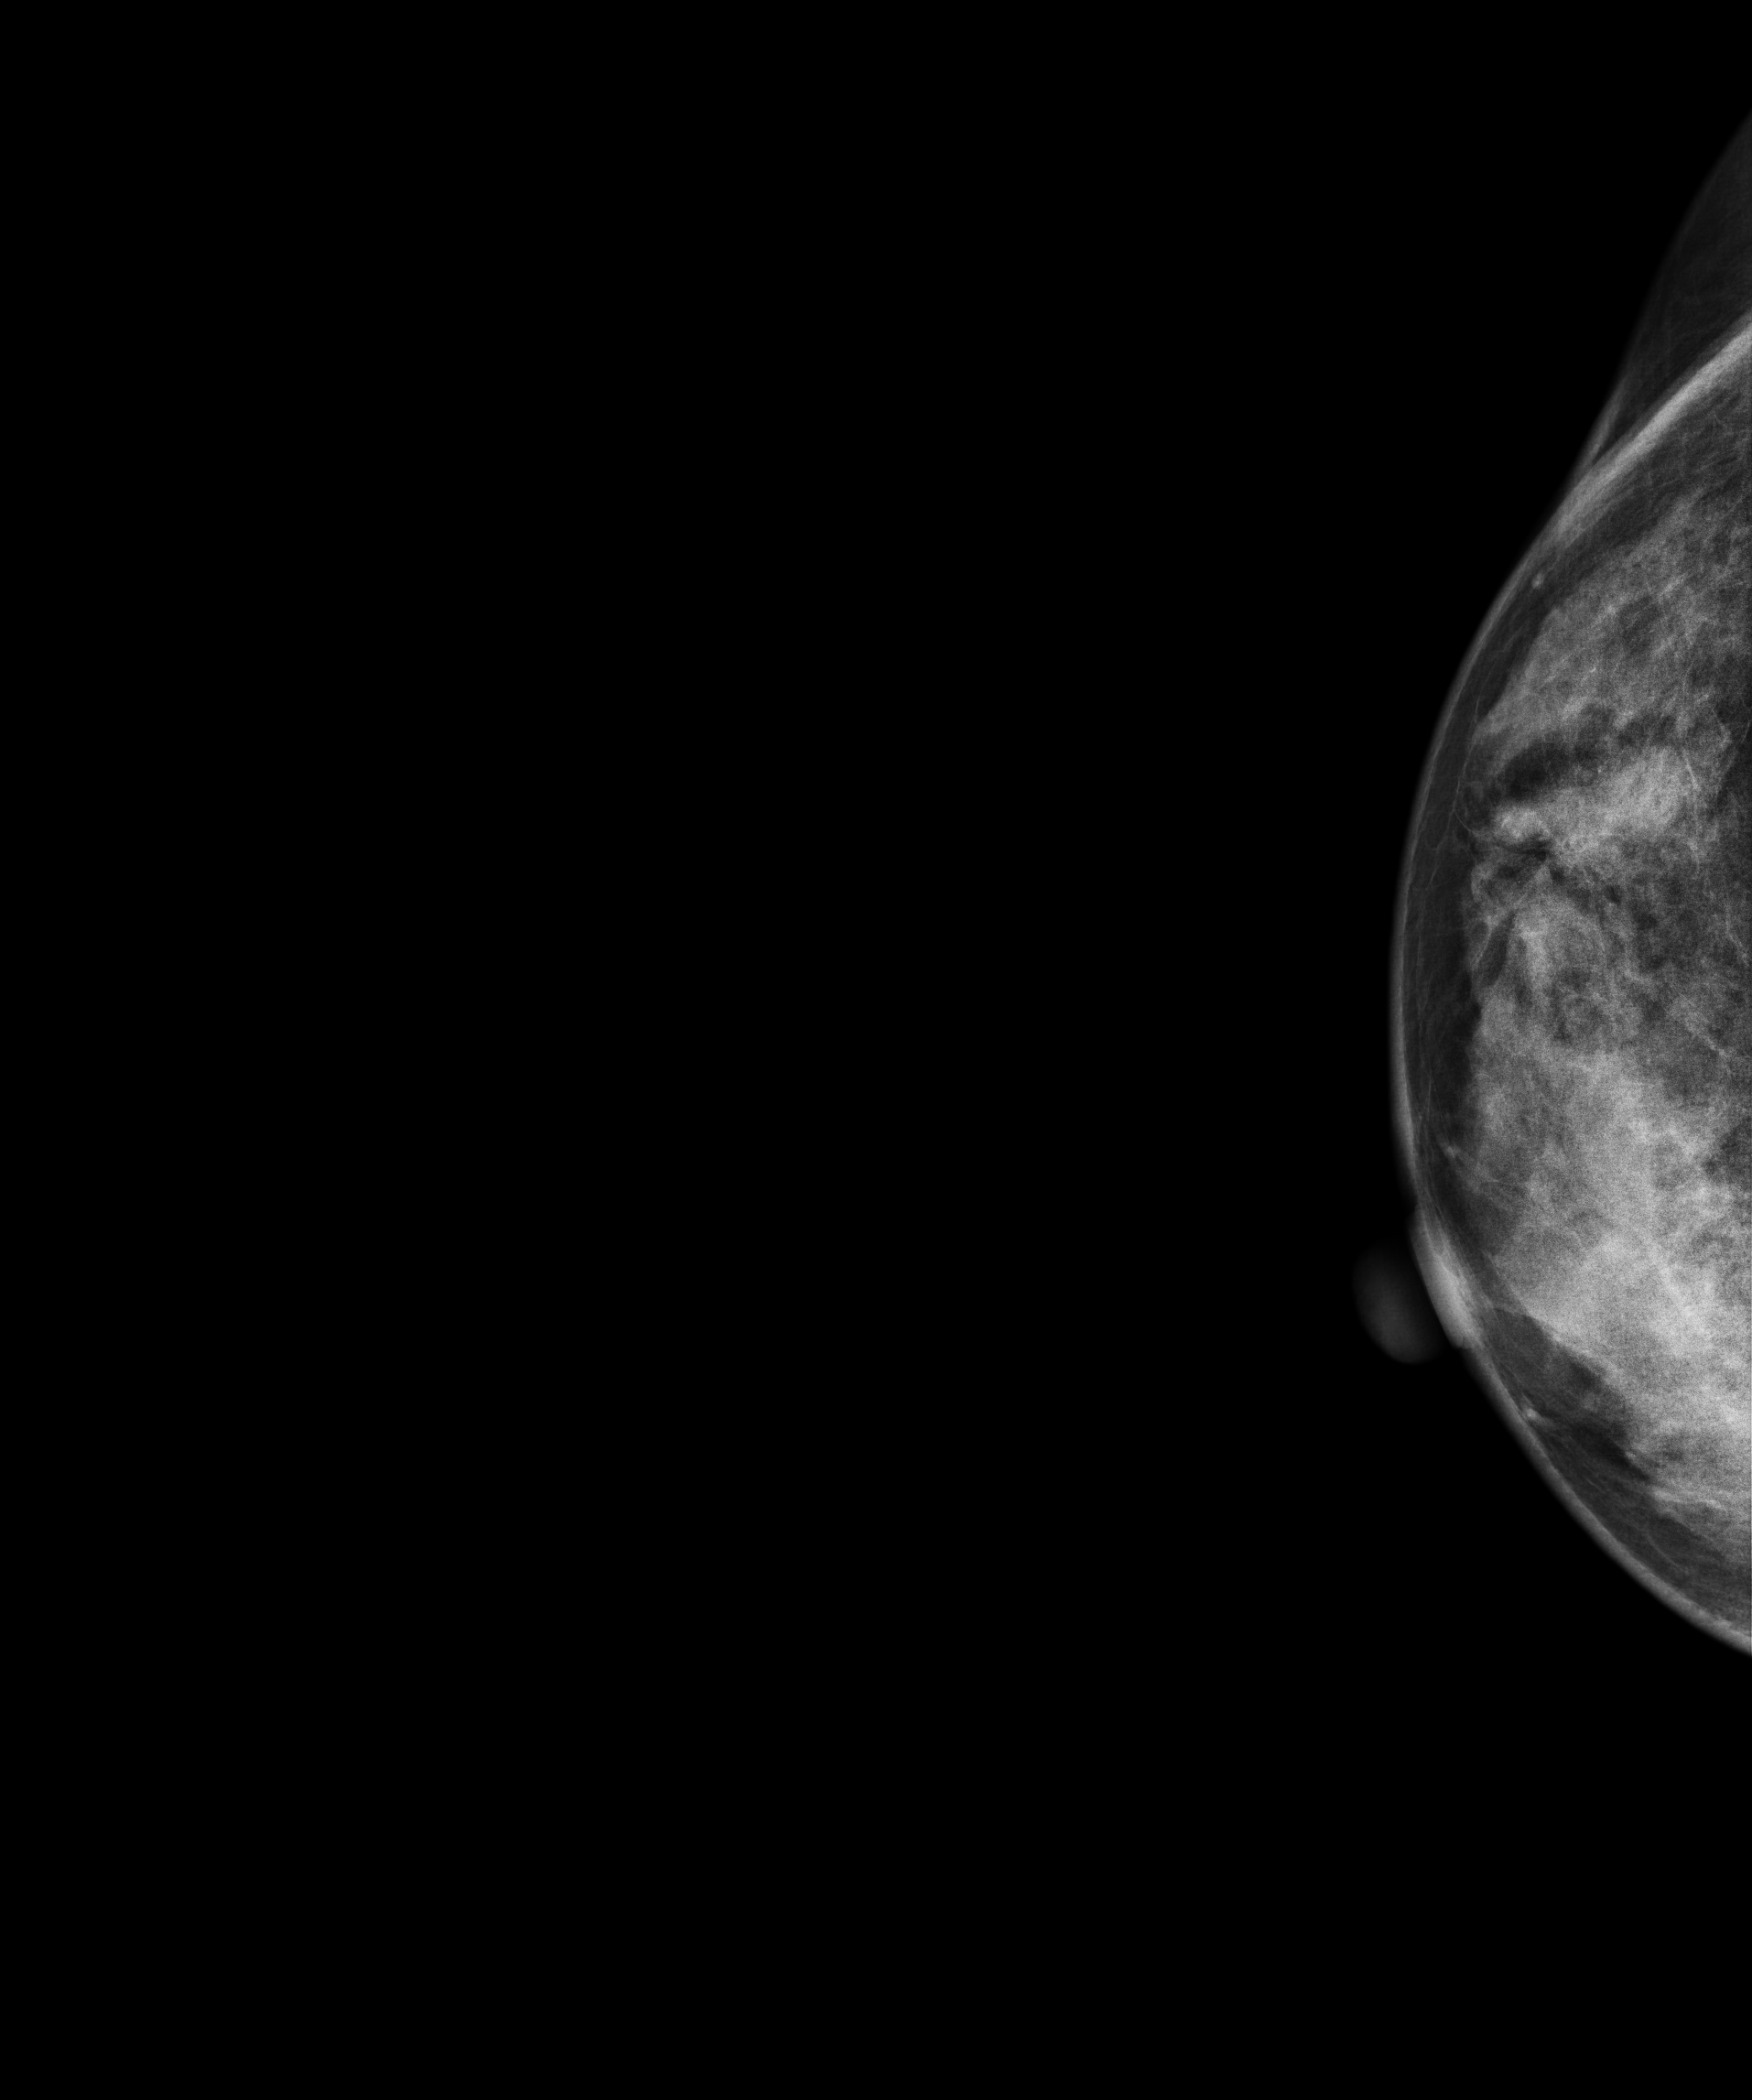
Mammogram, right breast, CC view. 42-year-old patient.
This breast has a mass, biopsy-confirmed benign.